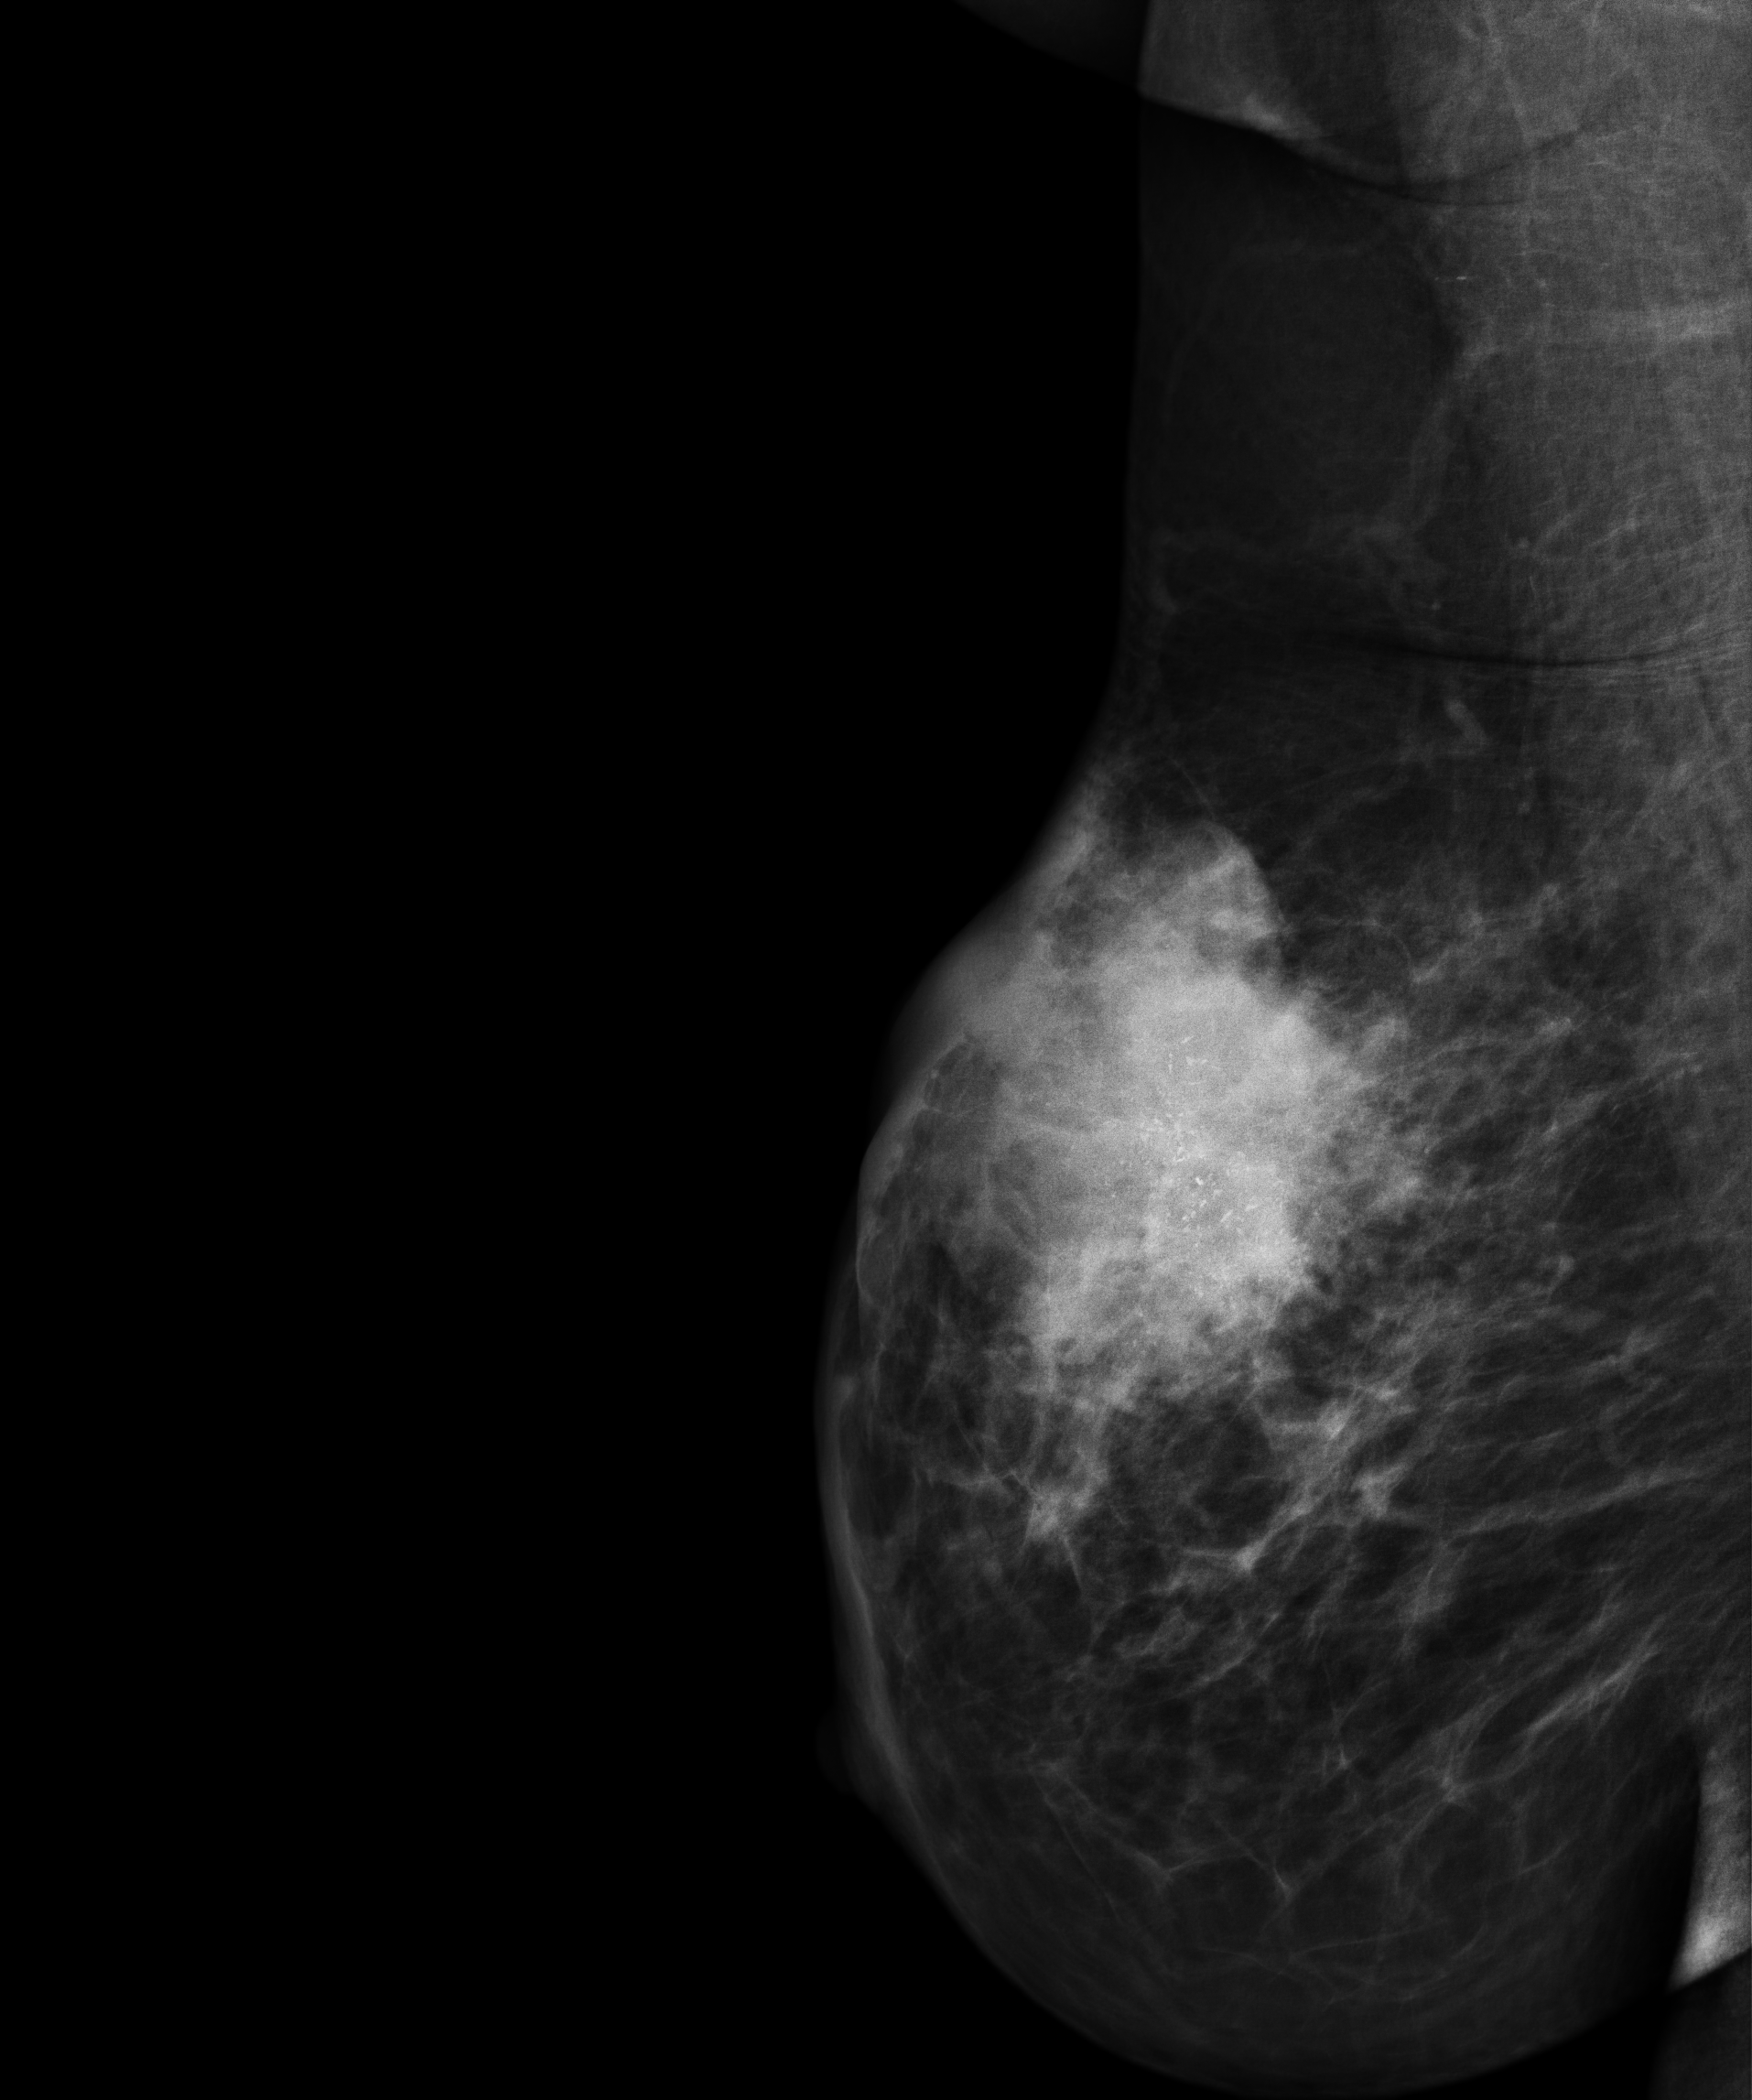
Medio-lateral oblique mammogram of the right breast. 65 y/o patient.
This breast has a mass and calcifications, biopsy-confirmed malignant.